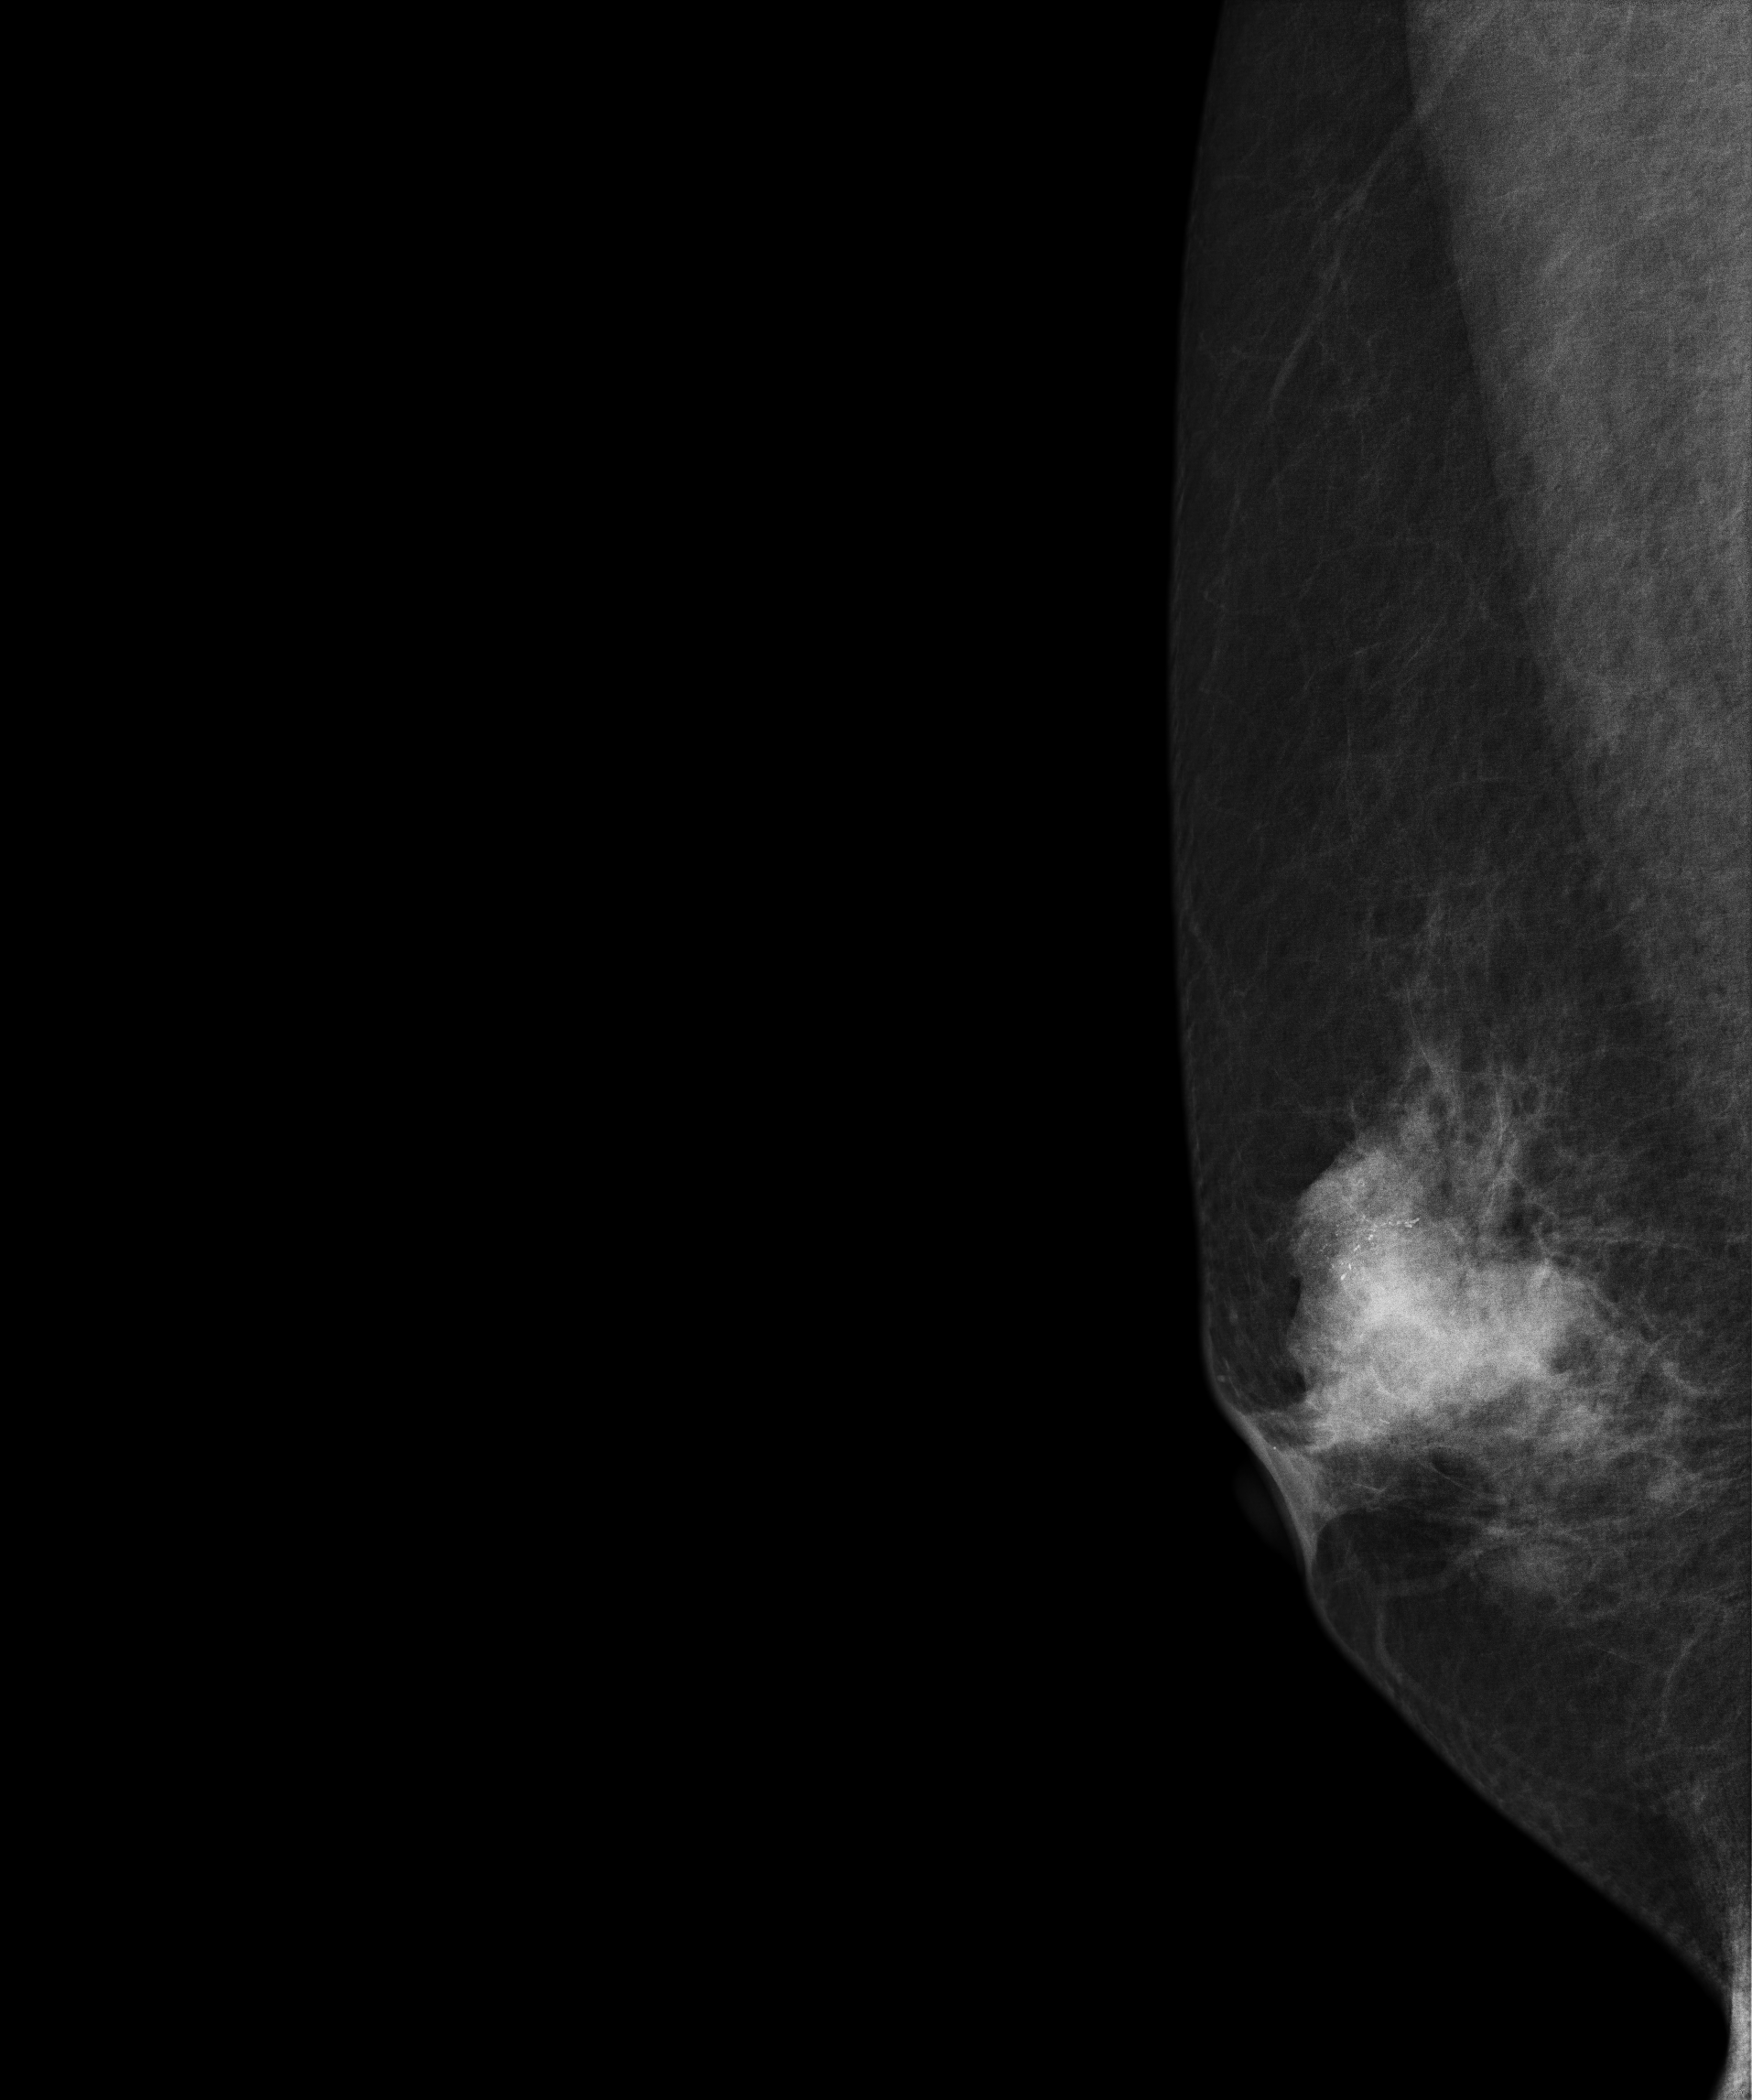
Right-breast mammogram, medio-lateral oblique. Patient age 53.
This breast has a mass and calcifications, biopsy-confirmed malignant. Molecular subtype: luminal B.